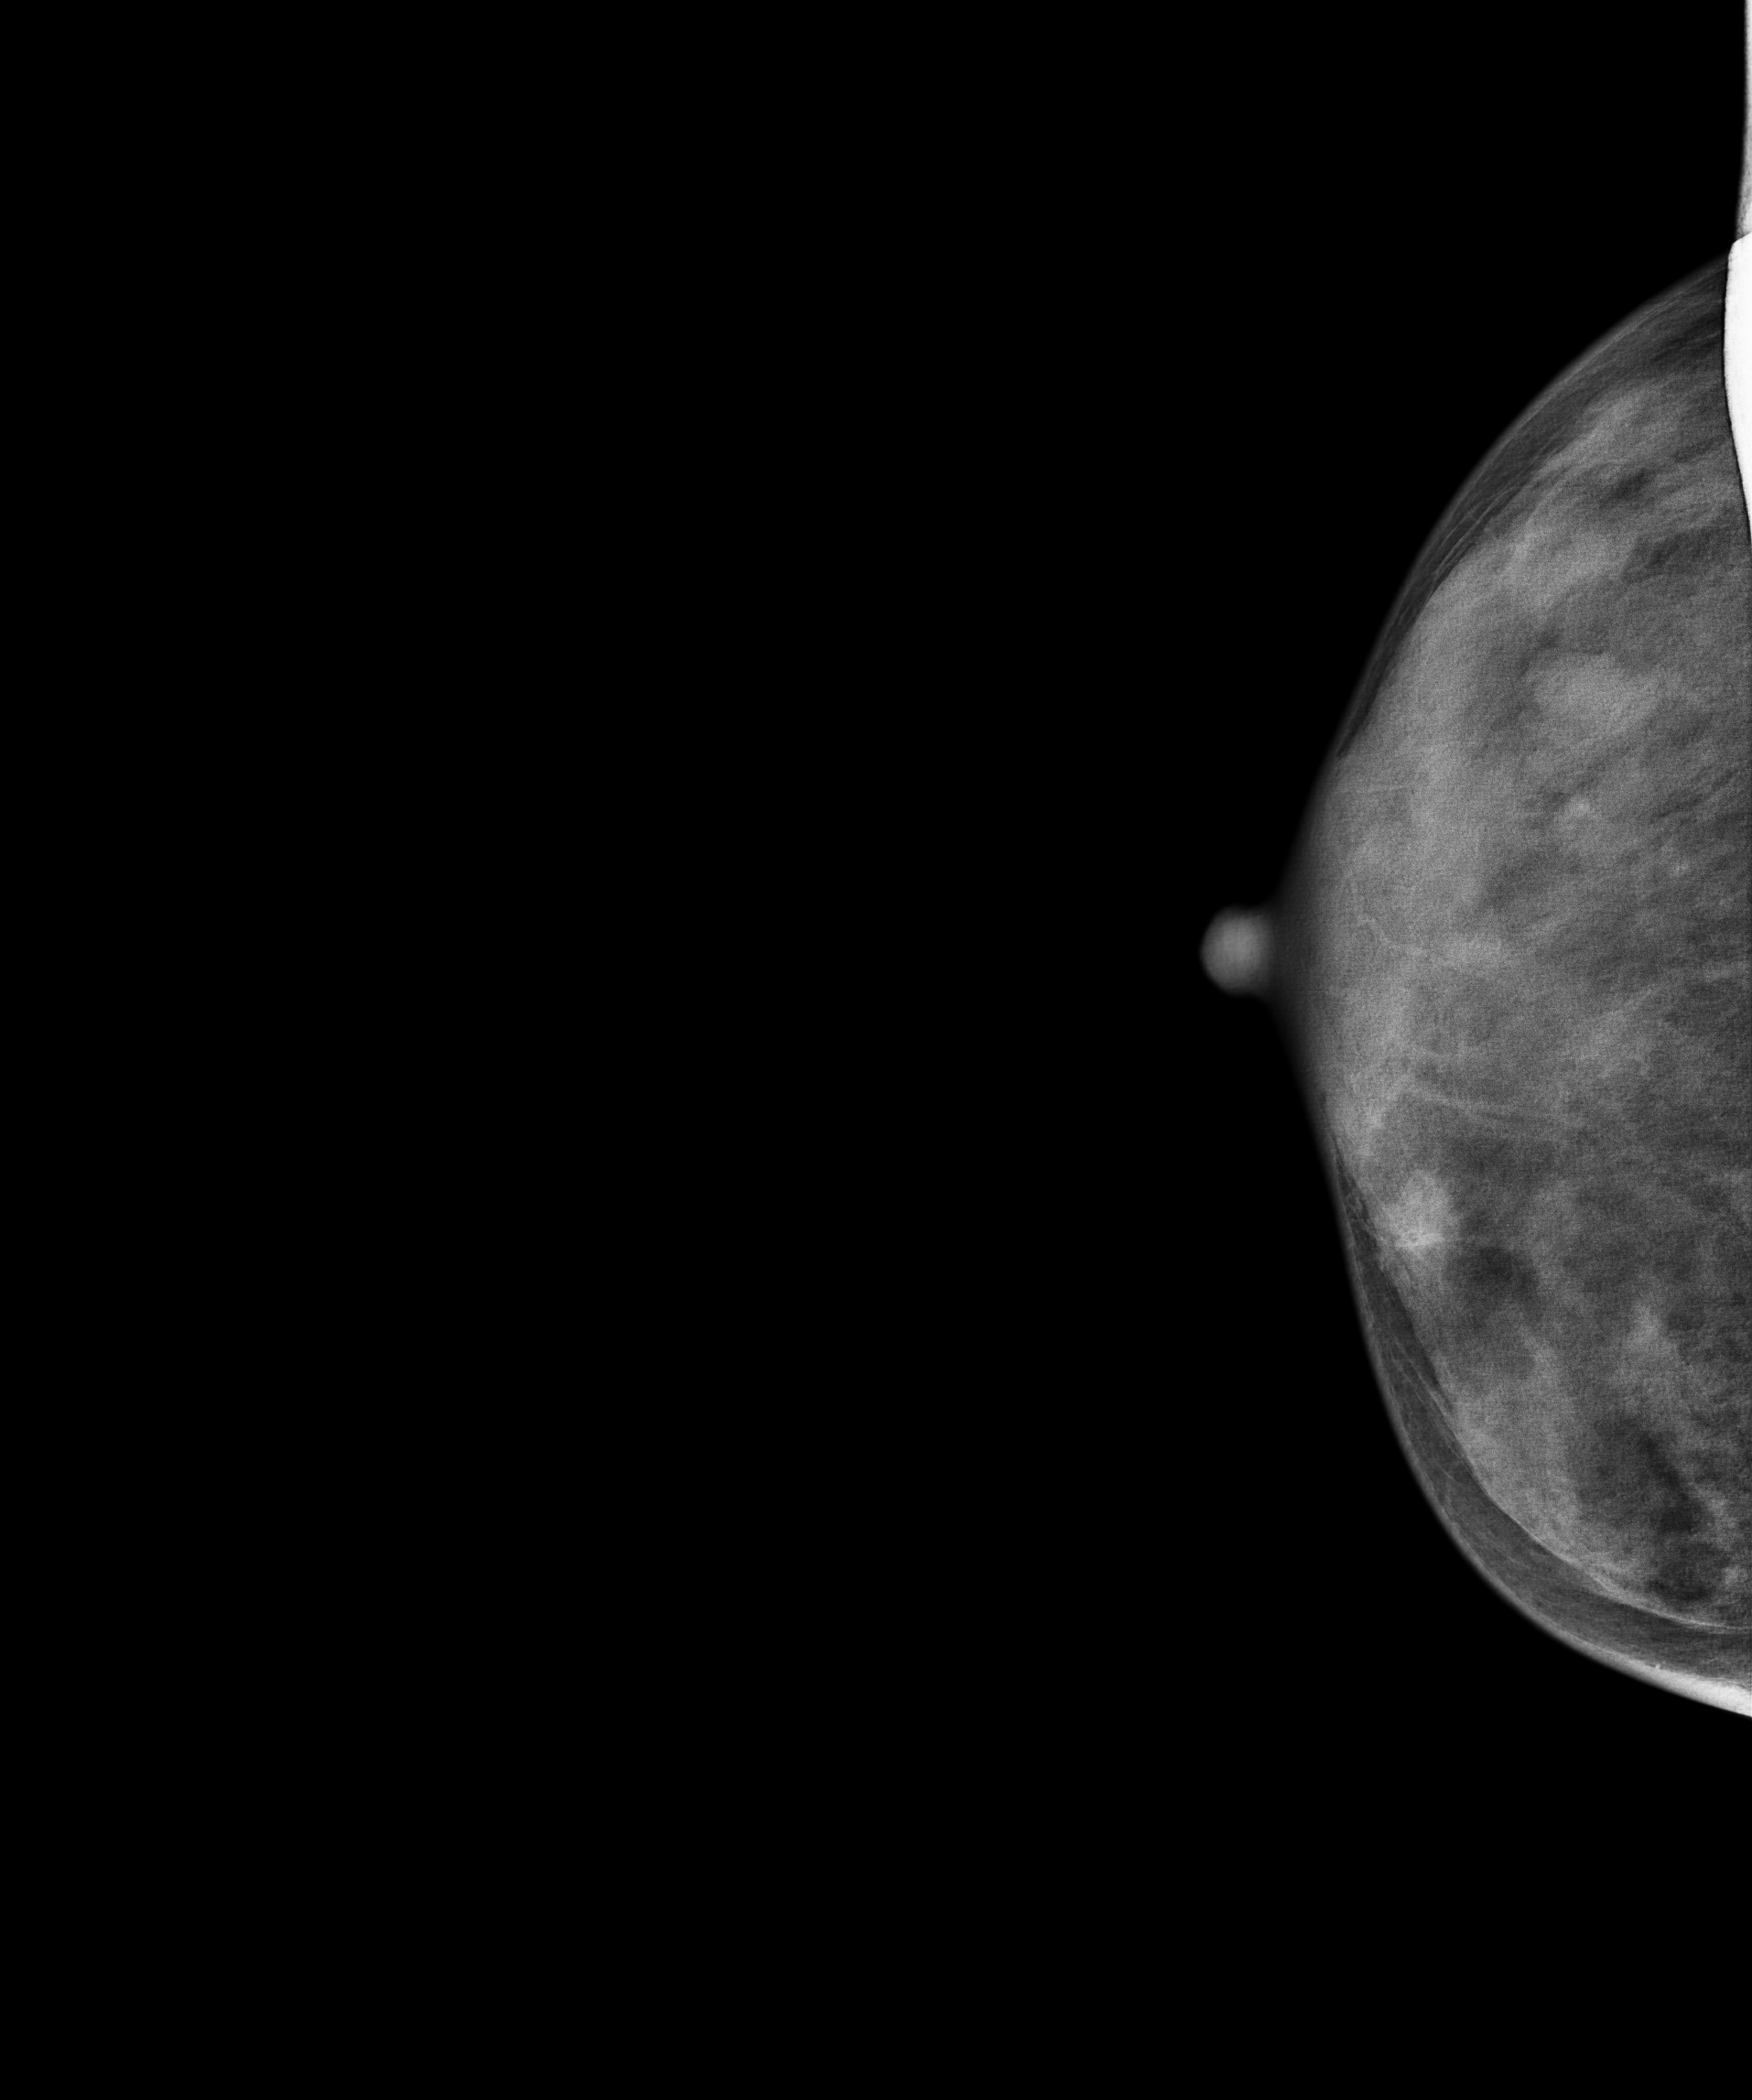
Mammogram — right cranio-caudal. 34-year-old patient.
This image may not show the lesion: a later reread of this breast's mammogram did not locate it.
This breast has a mass, pathology-confirmed benign.